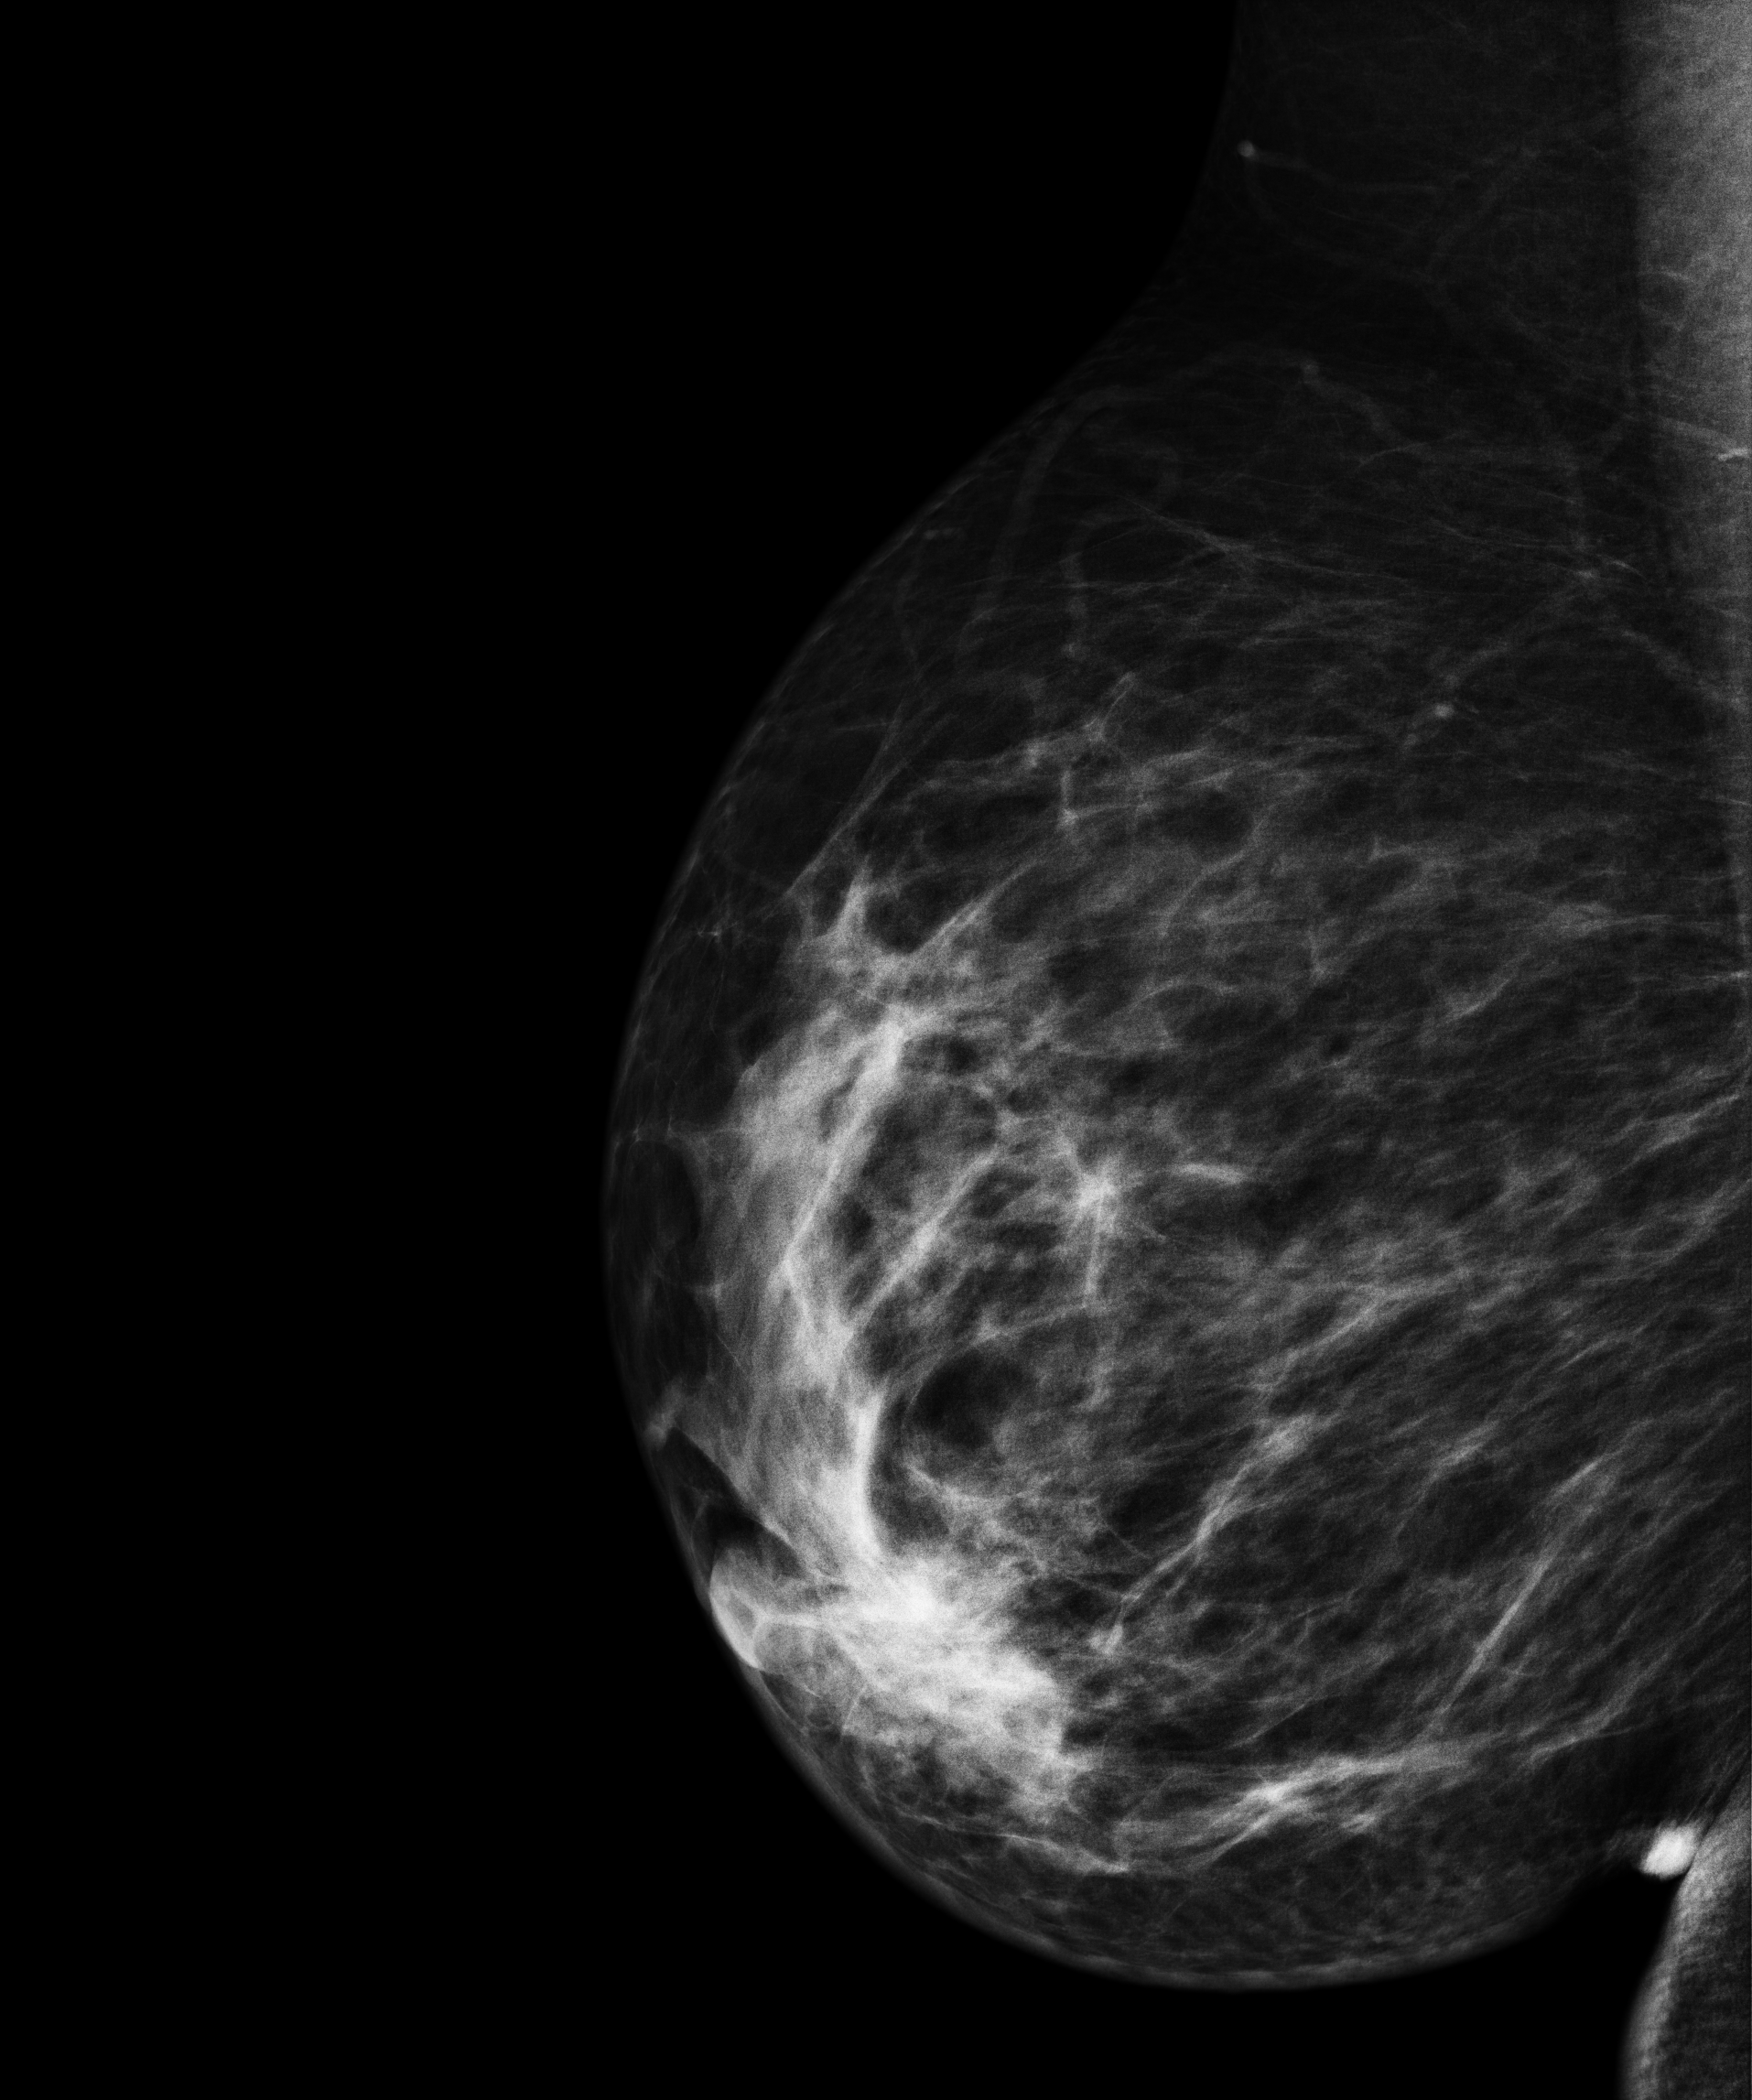
Mammogram — right medio-lateral oblique. 32-year-old patient.
This breast has a mass, pathology-confirmed malignant.